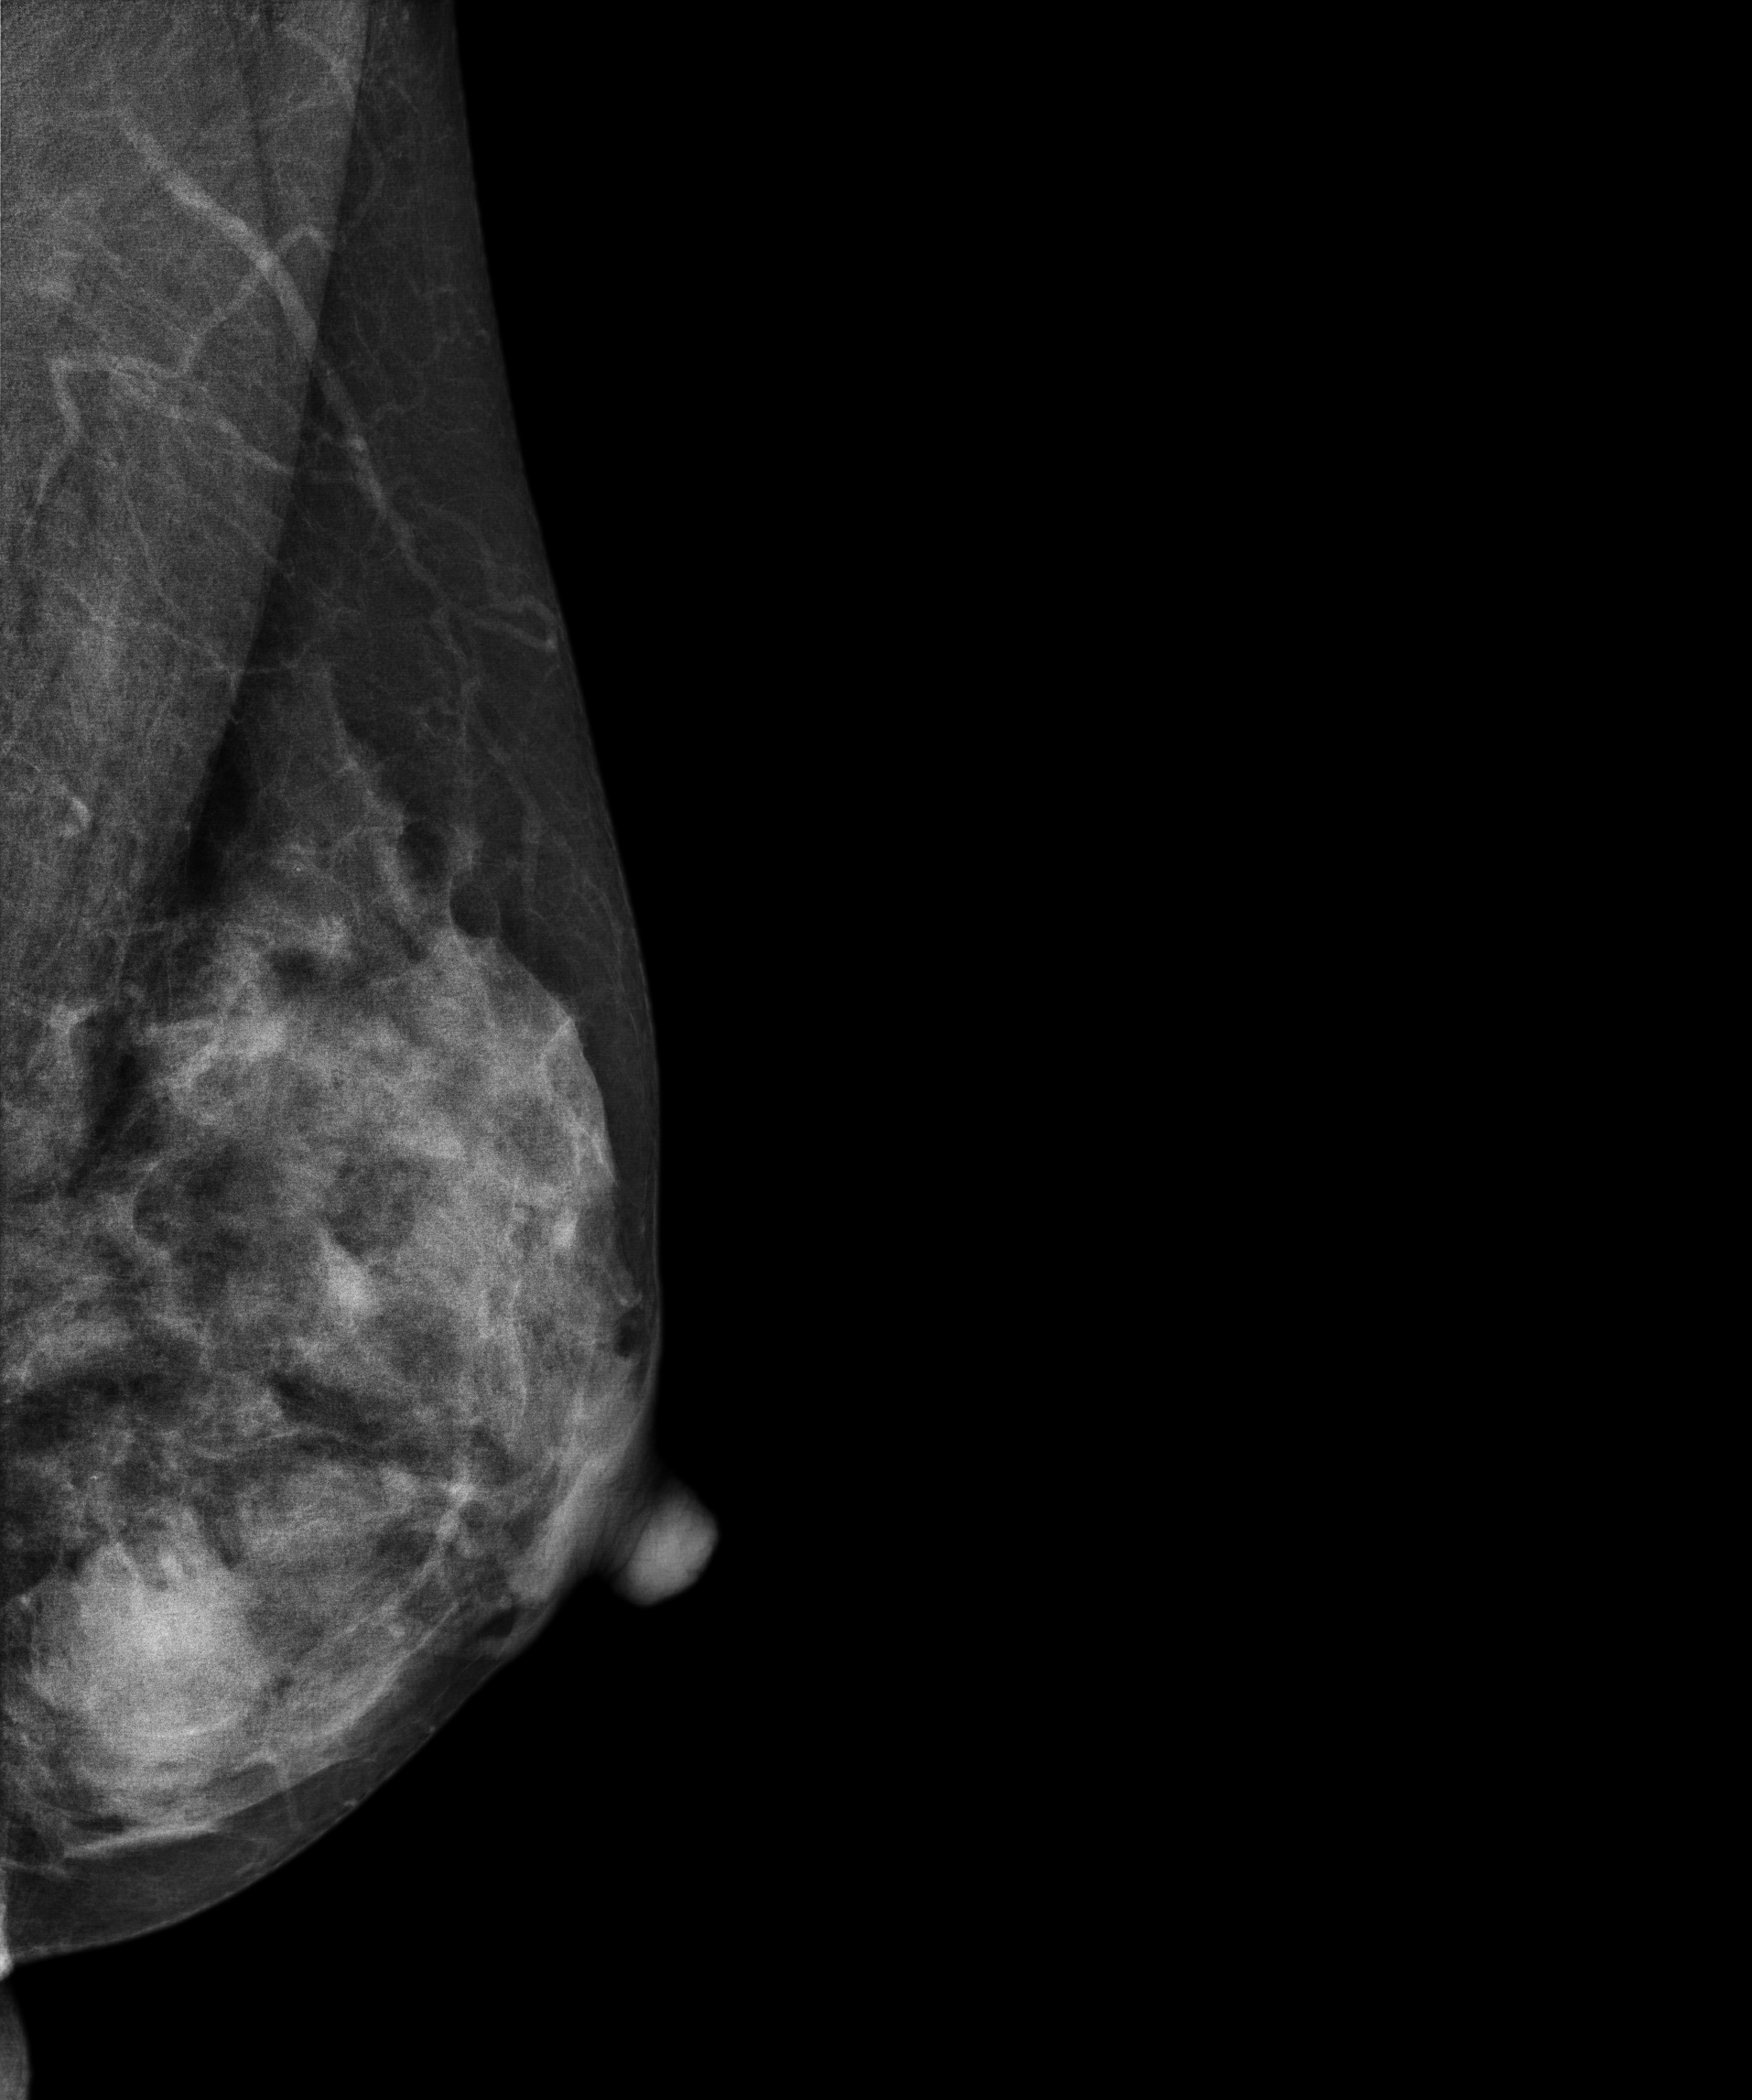
Digital mammography. Left breast, medio-lateral oblique projection. Patient age 52.
This breast has a mass, histologically confirmed malignant.